Cranio-caudal mammogram of the left breast. 47 y/o patient.
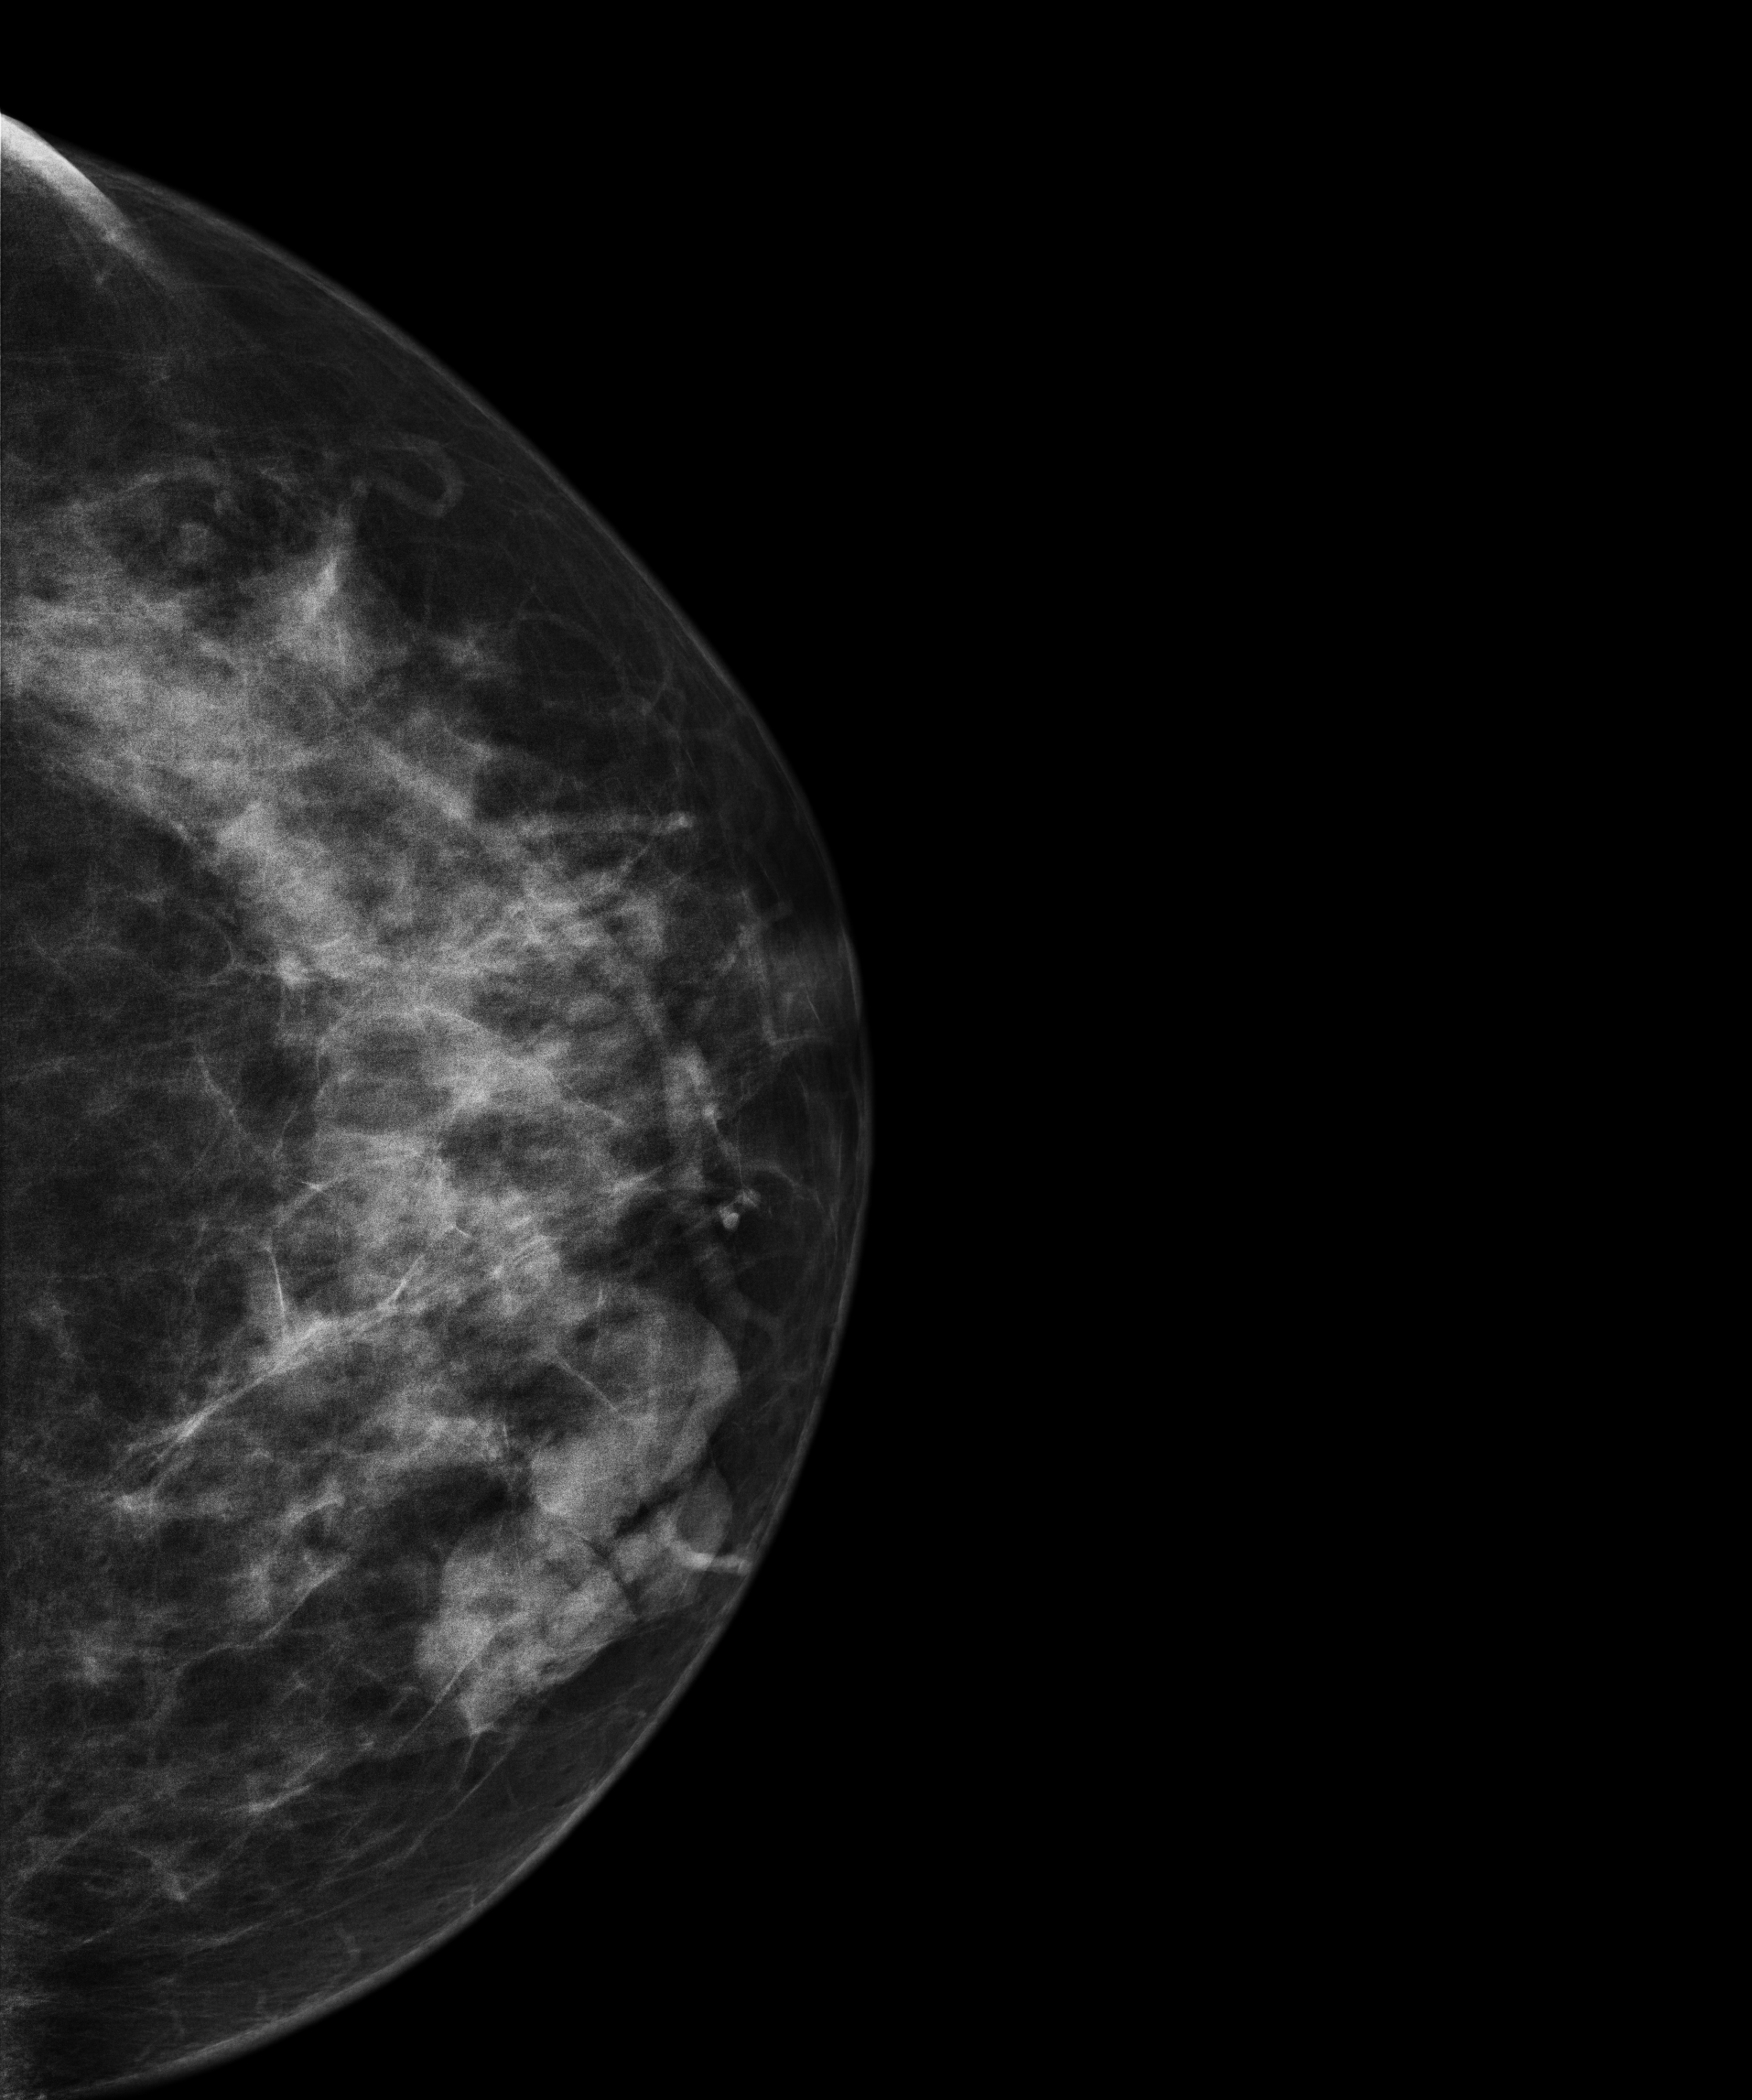
This breast has a mass, biopsy-proven benign.